CC mammogram of the left breast. 50 y/o patient.
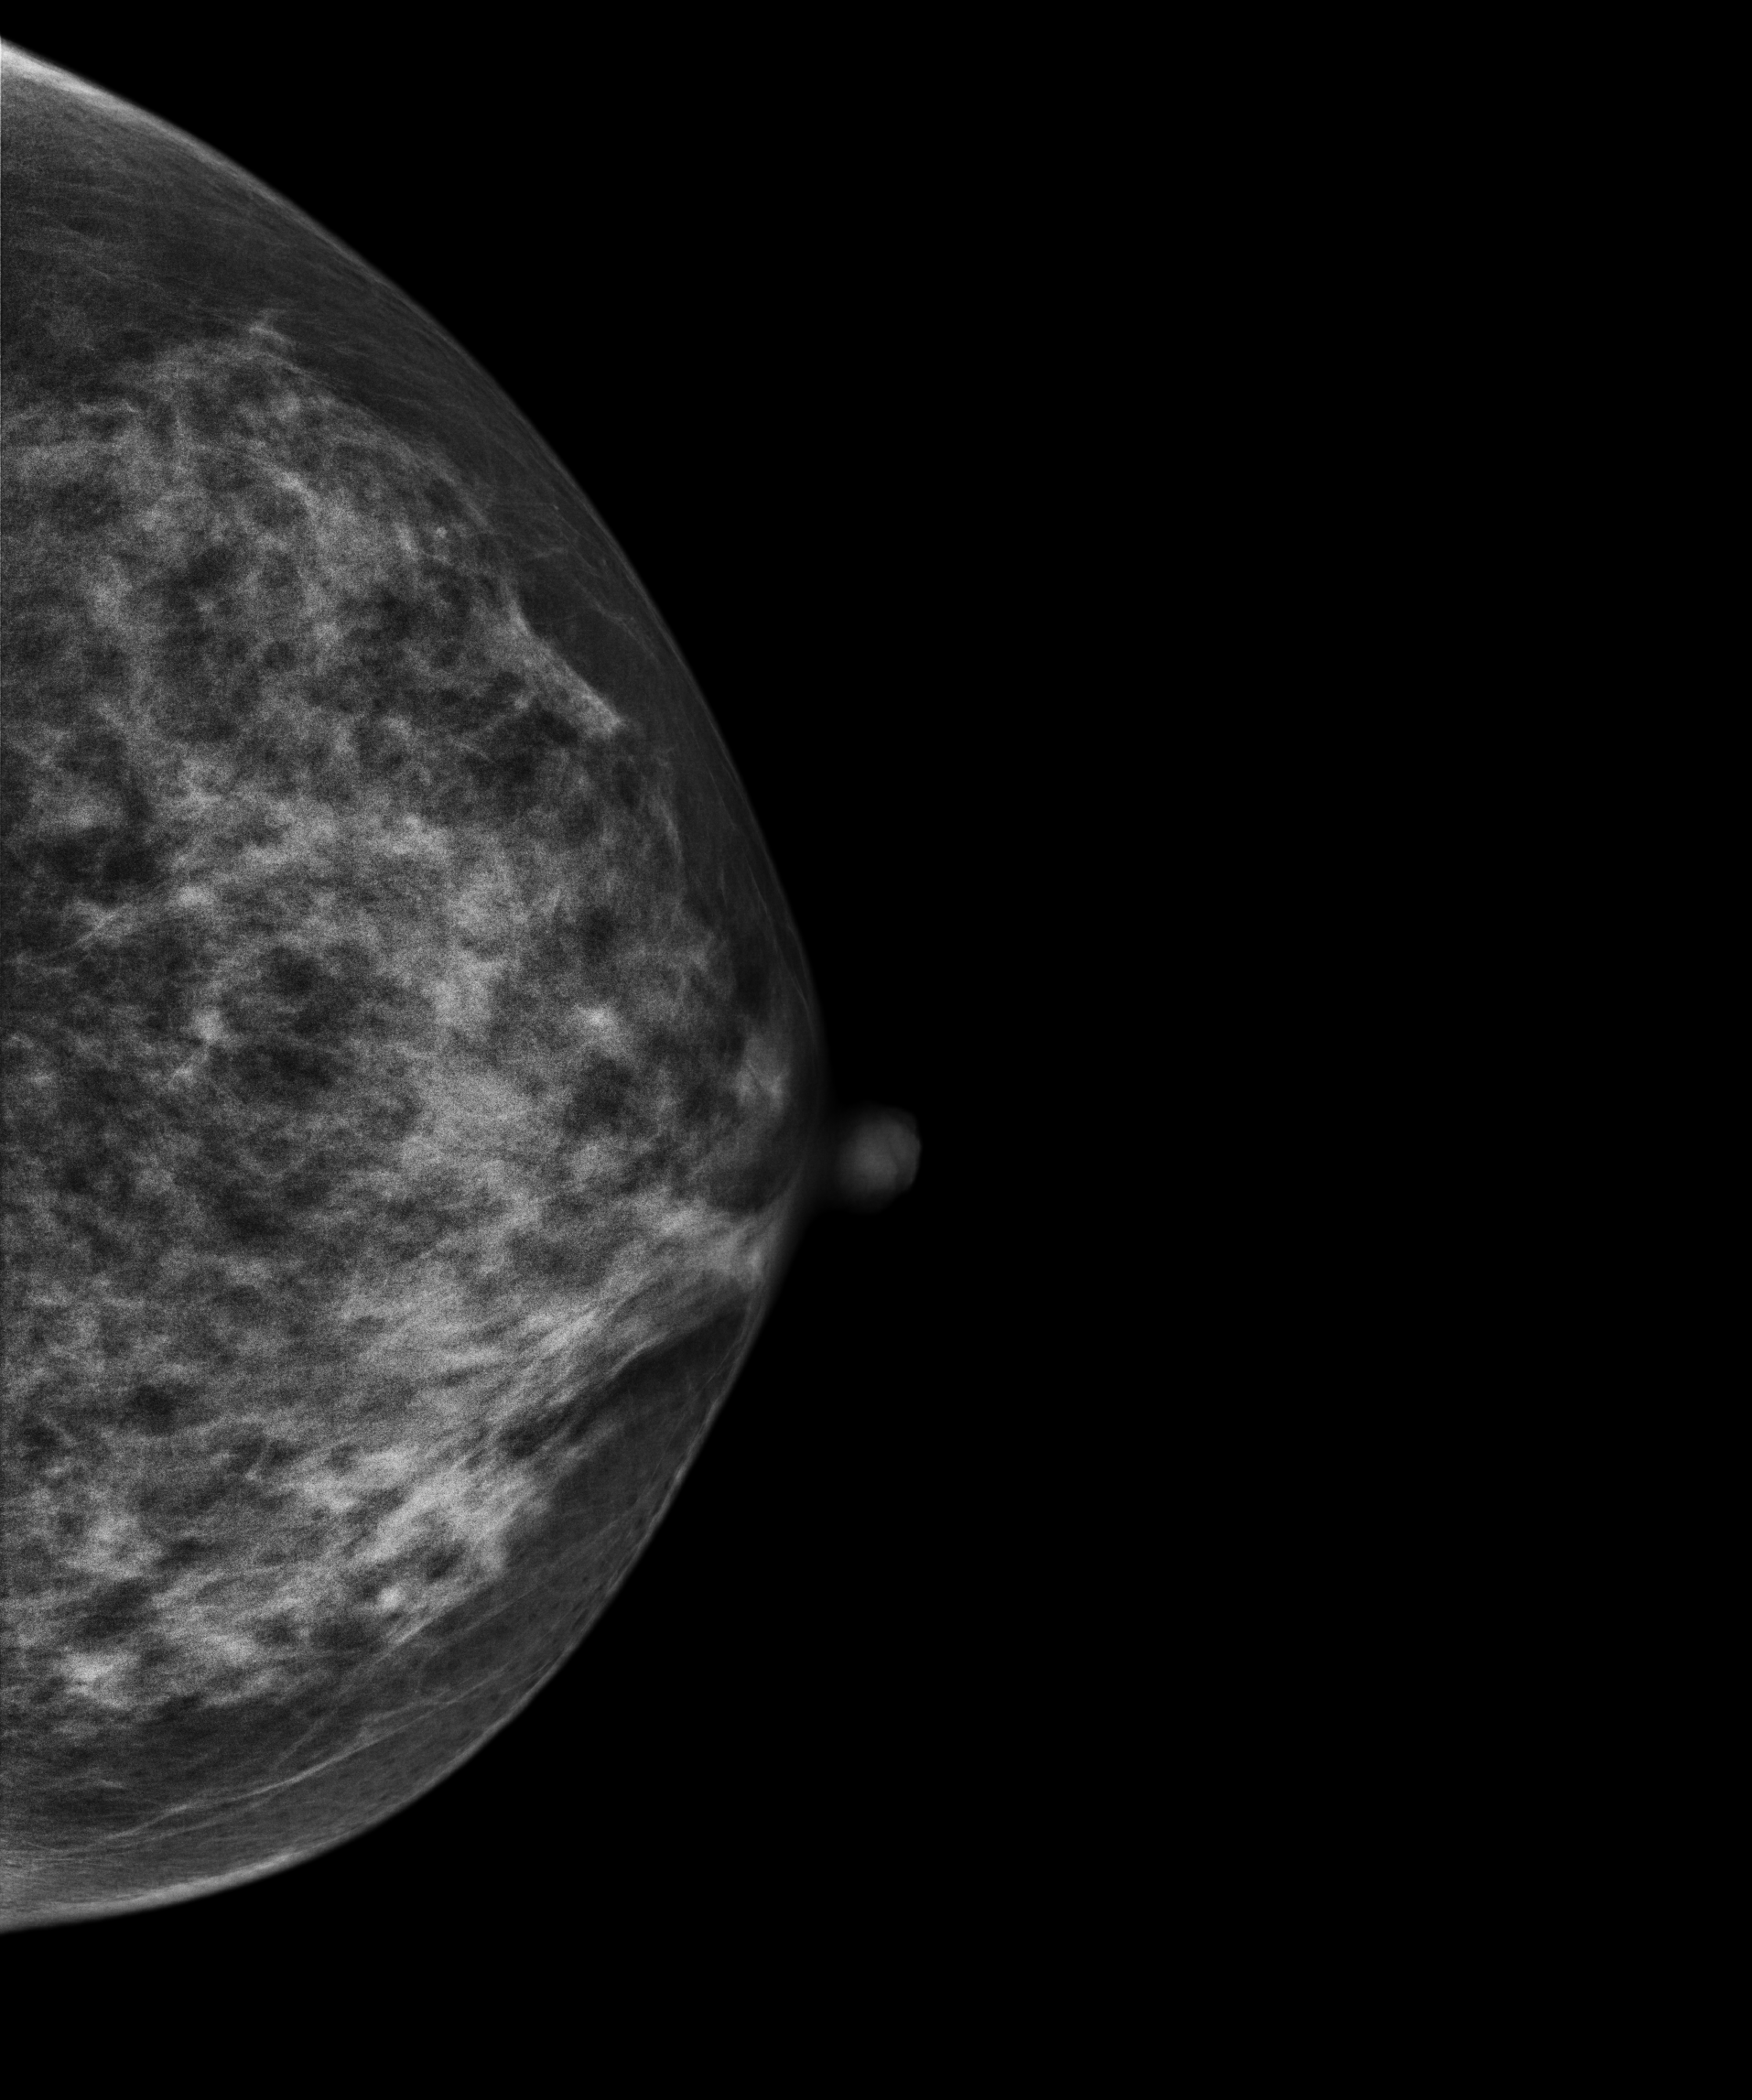
Contralateral breast — no documented abnormality on this side.